Digital mammography. Left breast, CC projection. 54 y/o patient.
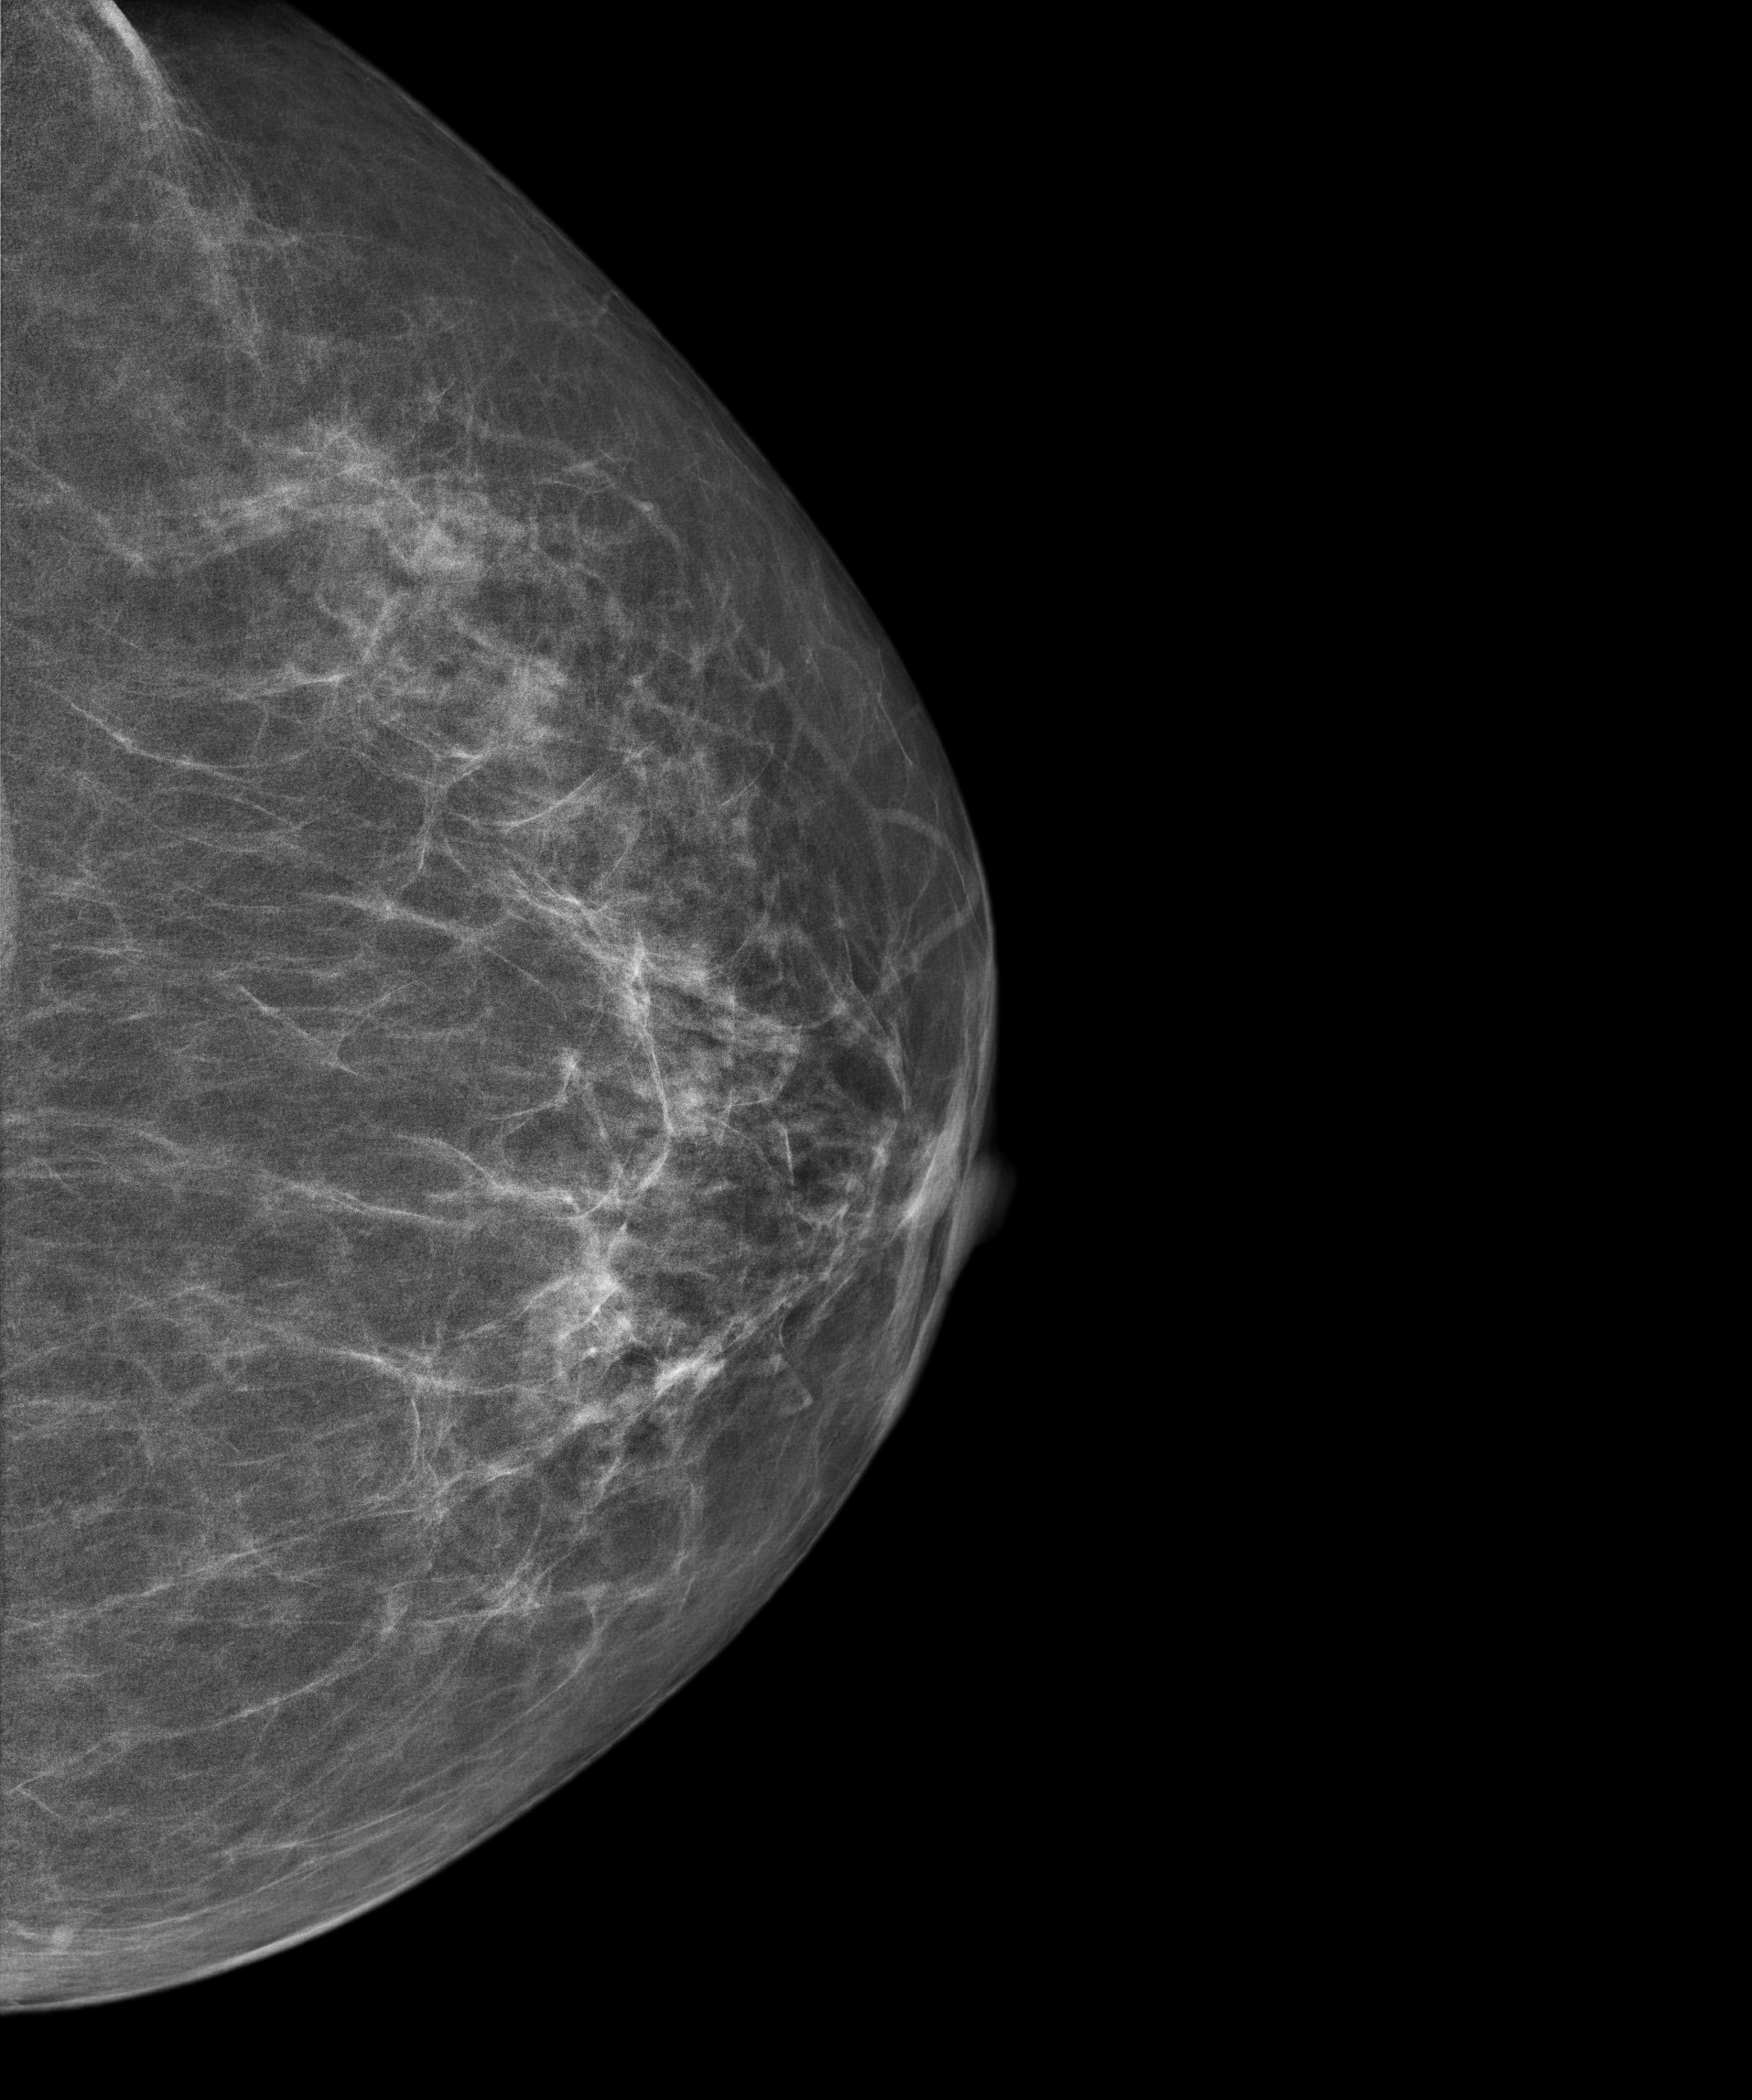
Contralateral breast — no documented abnormality on this side.